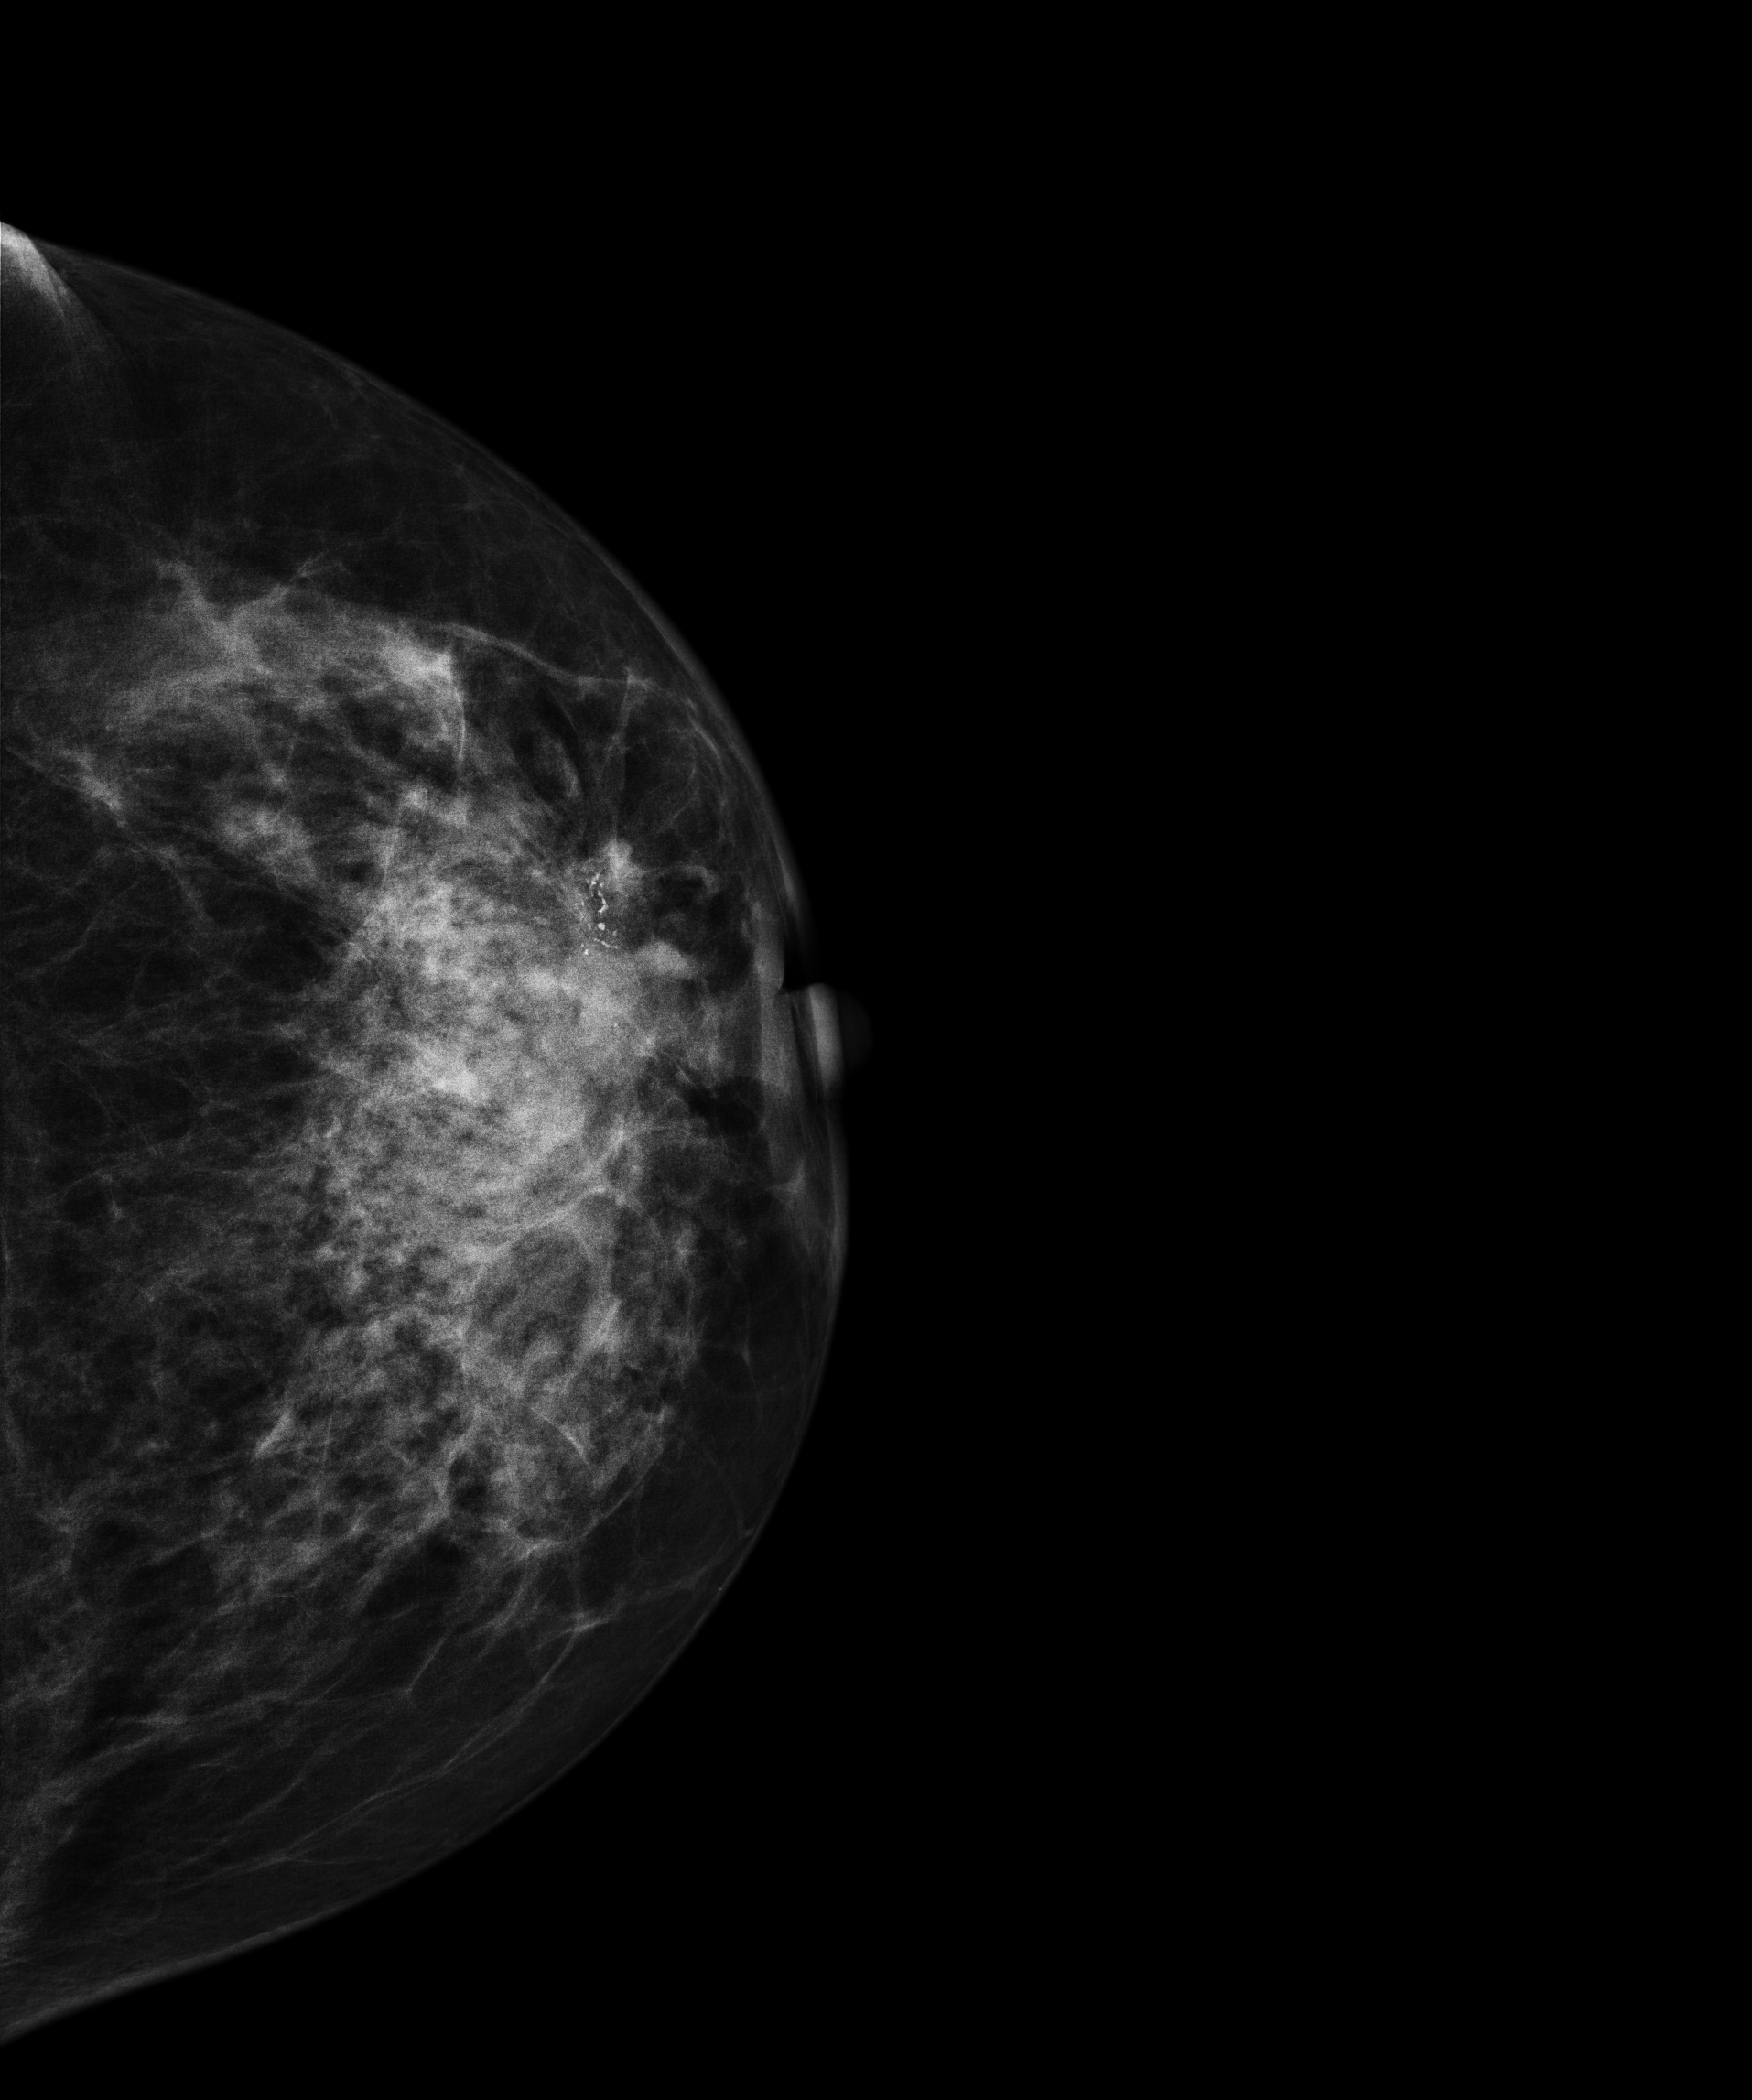
Mammogram, left breast, cranio-caudal view. 57 y/o patient.
This breast has calcifications, pathology-confirmed malignant. Molecular subtype: luminal B.